Mammogram, right breast, MLO view. Patient age 38.
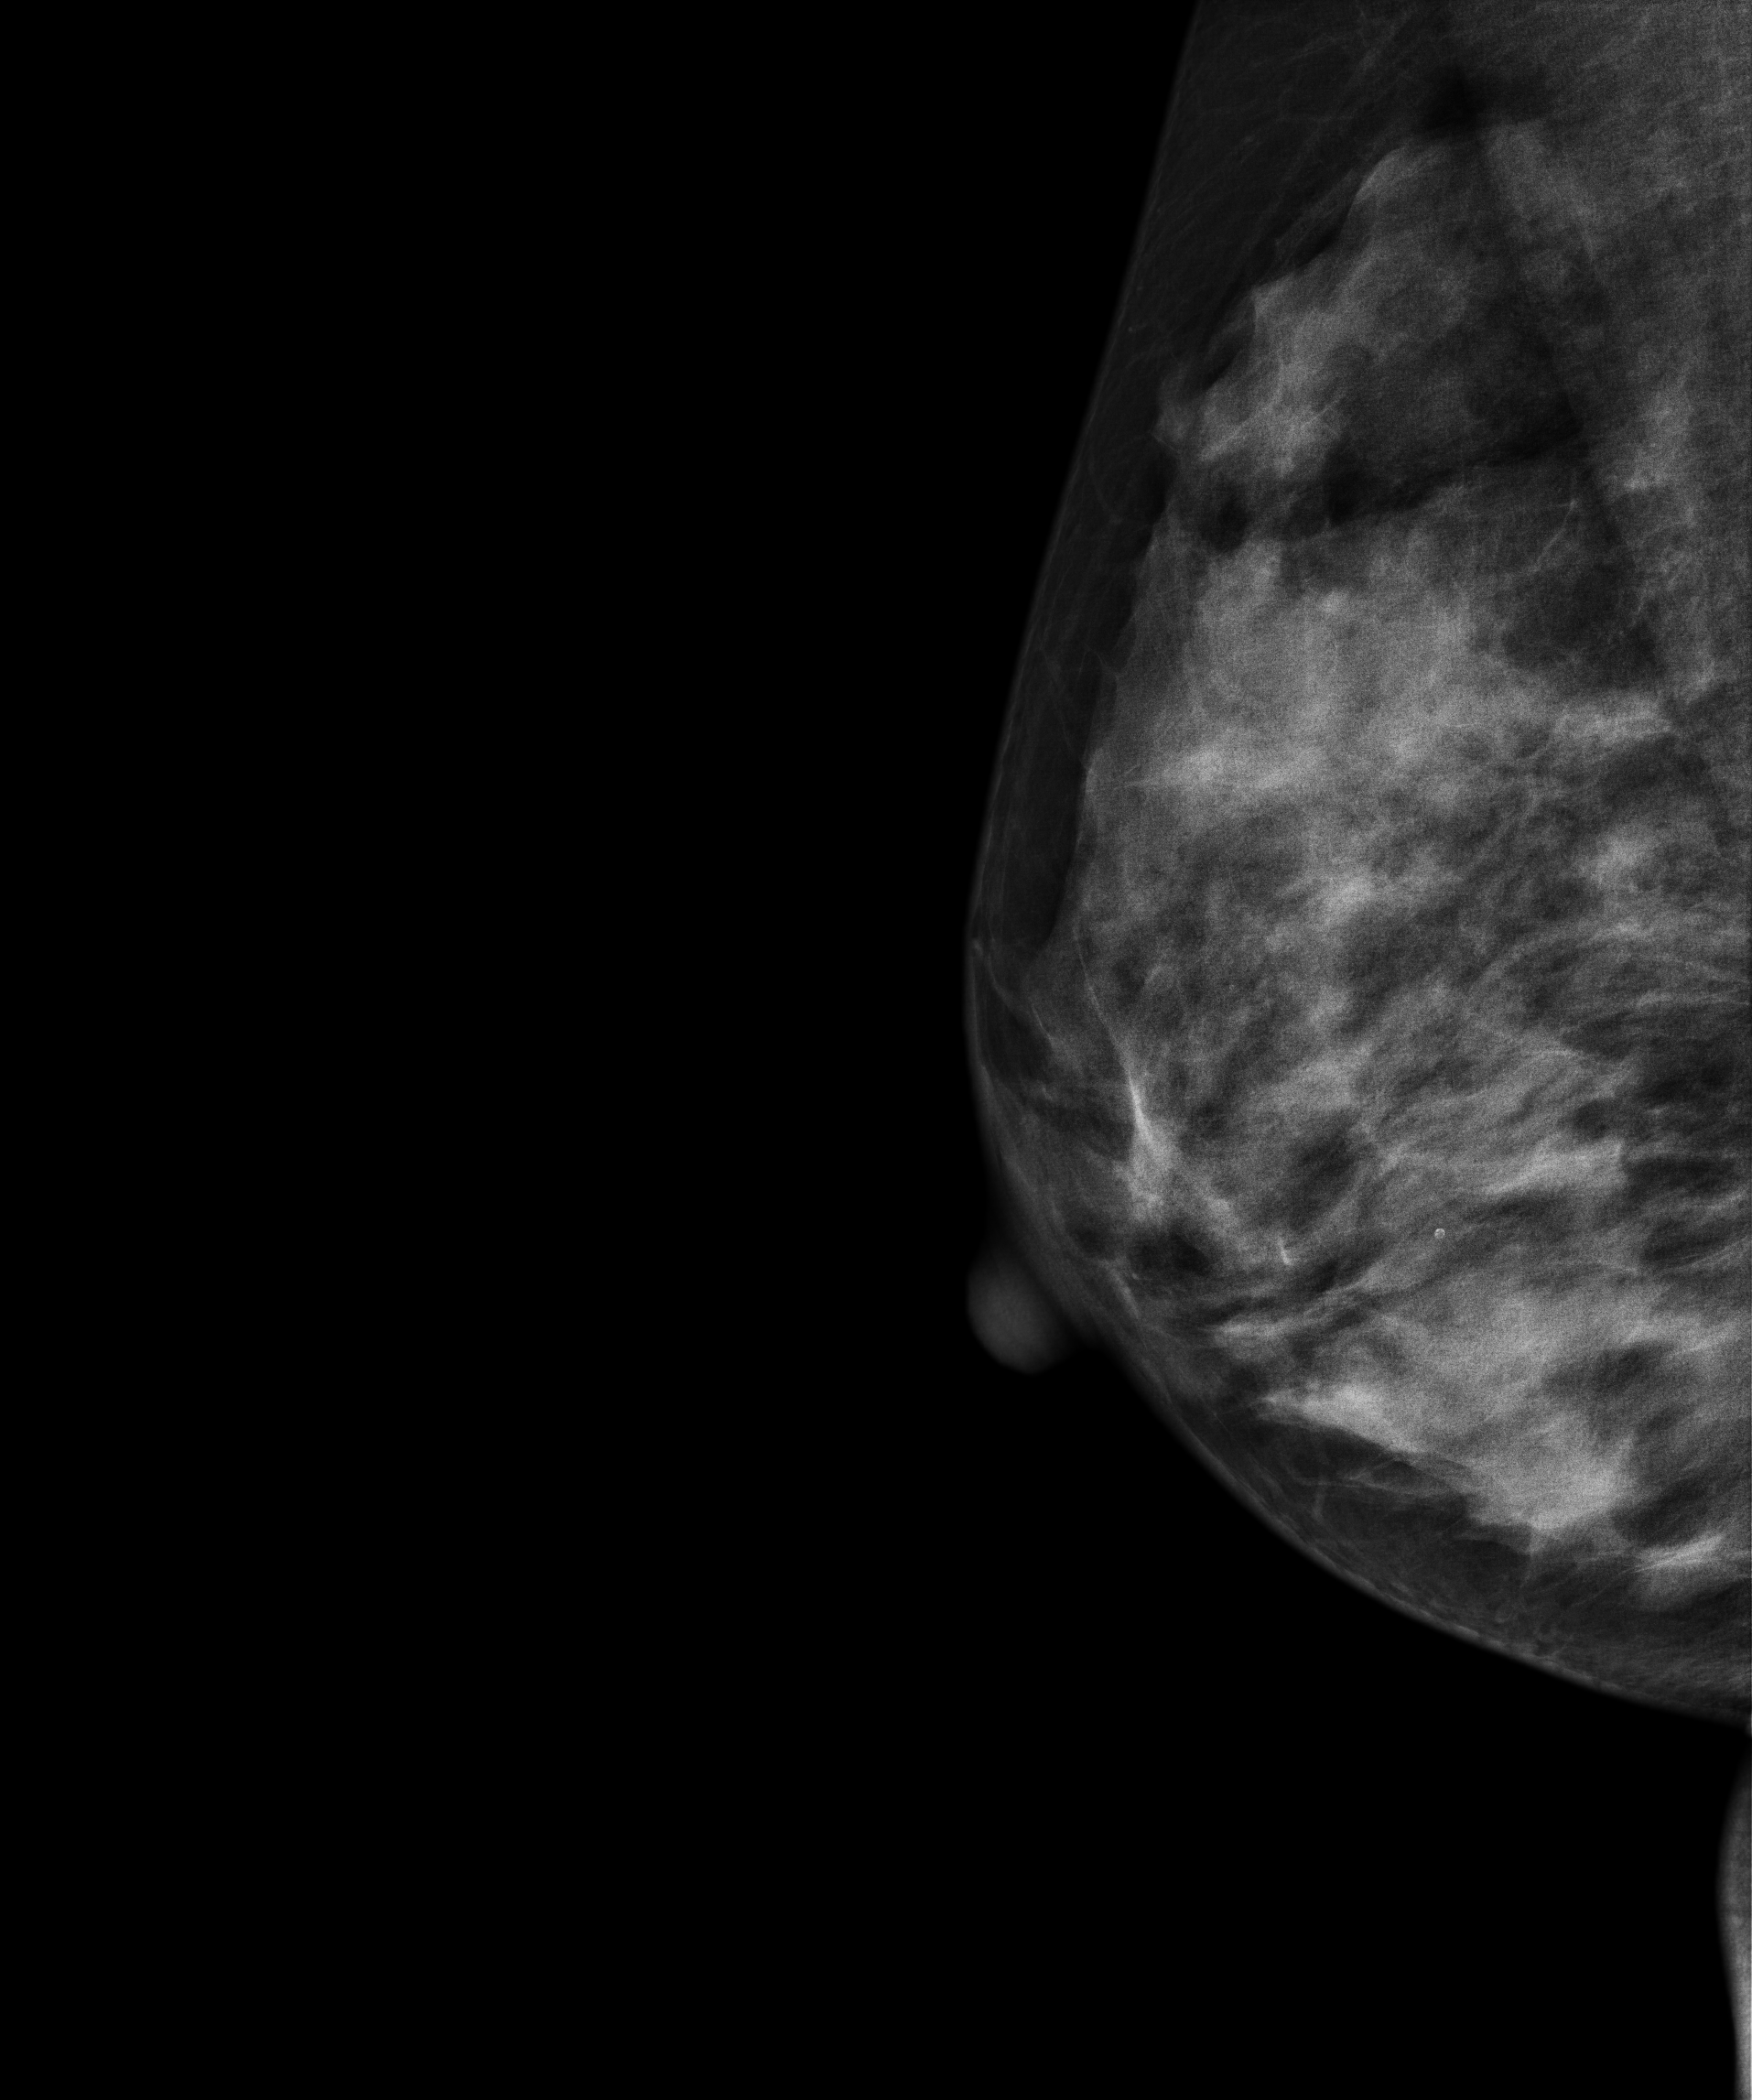
Contralateral breast — no documented abnormality on this side.